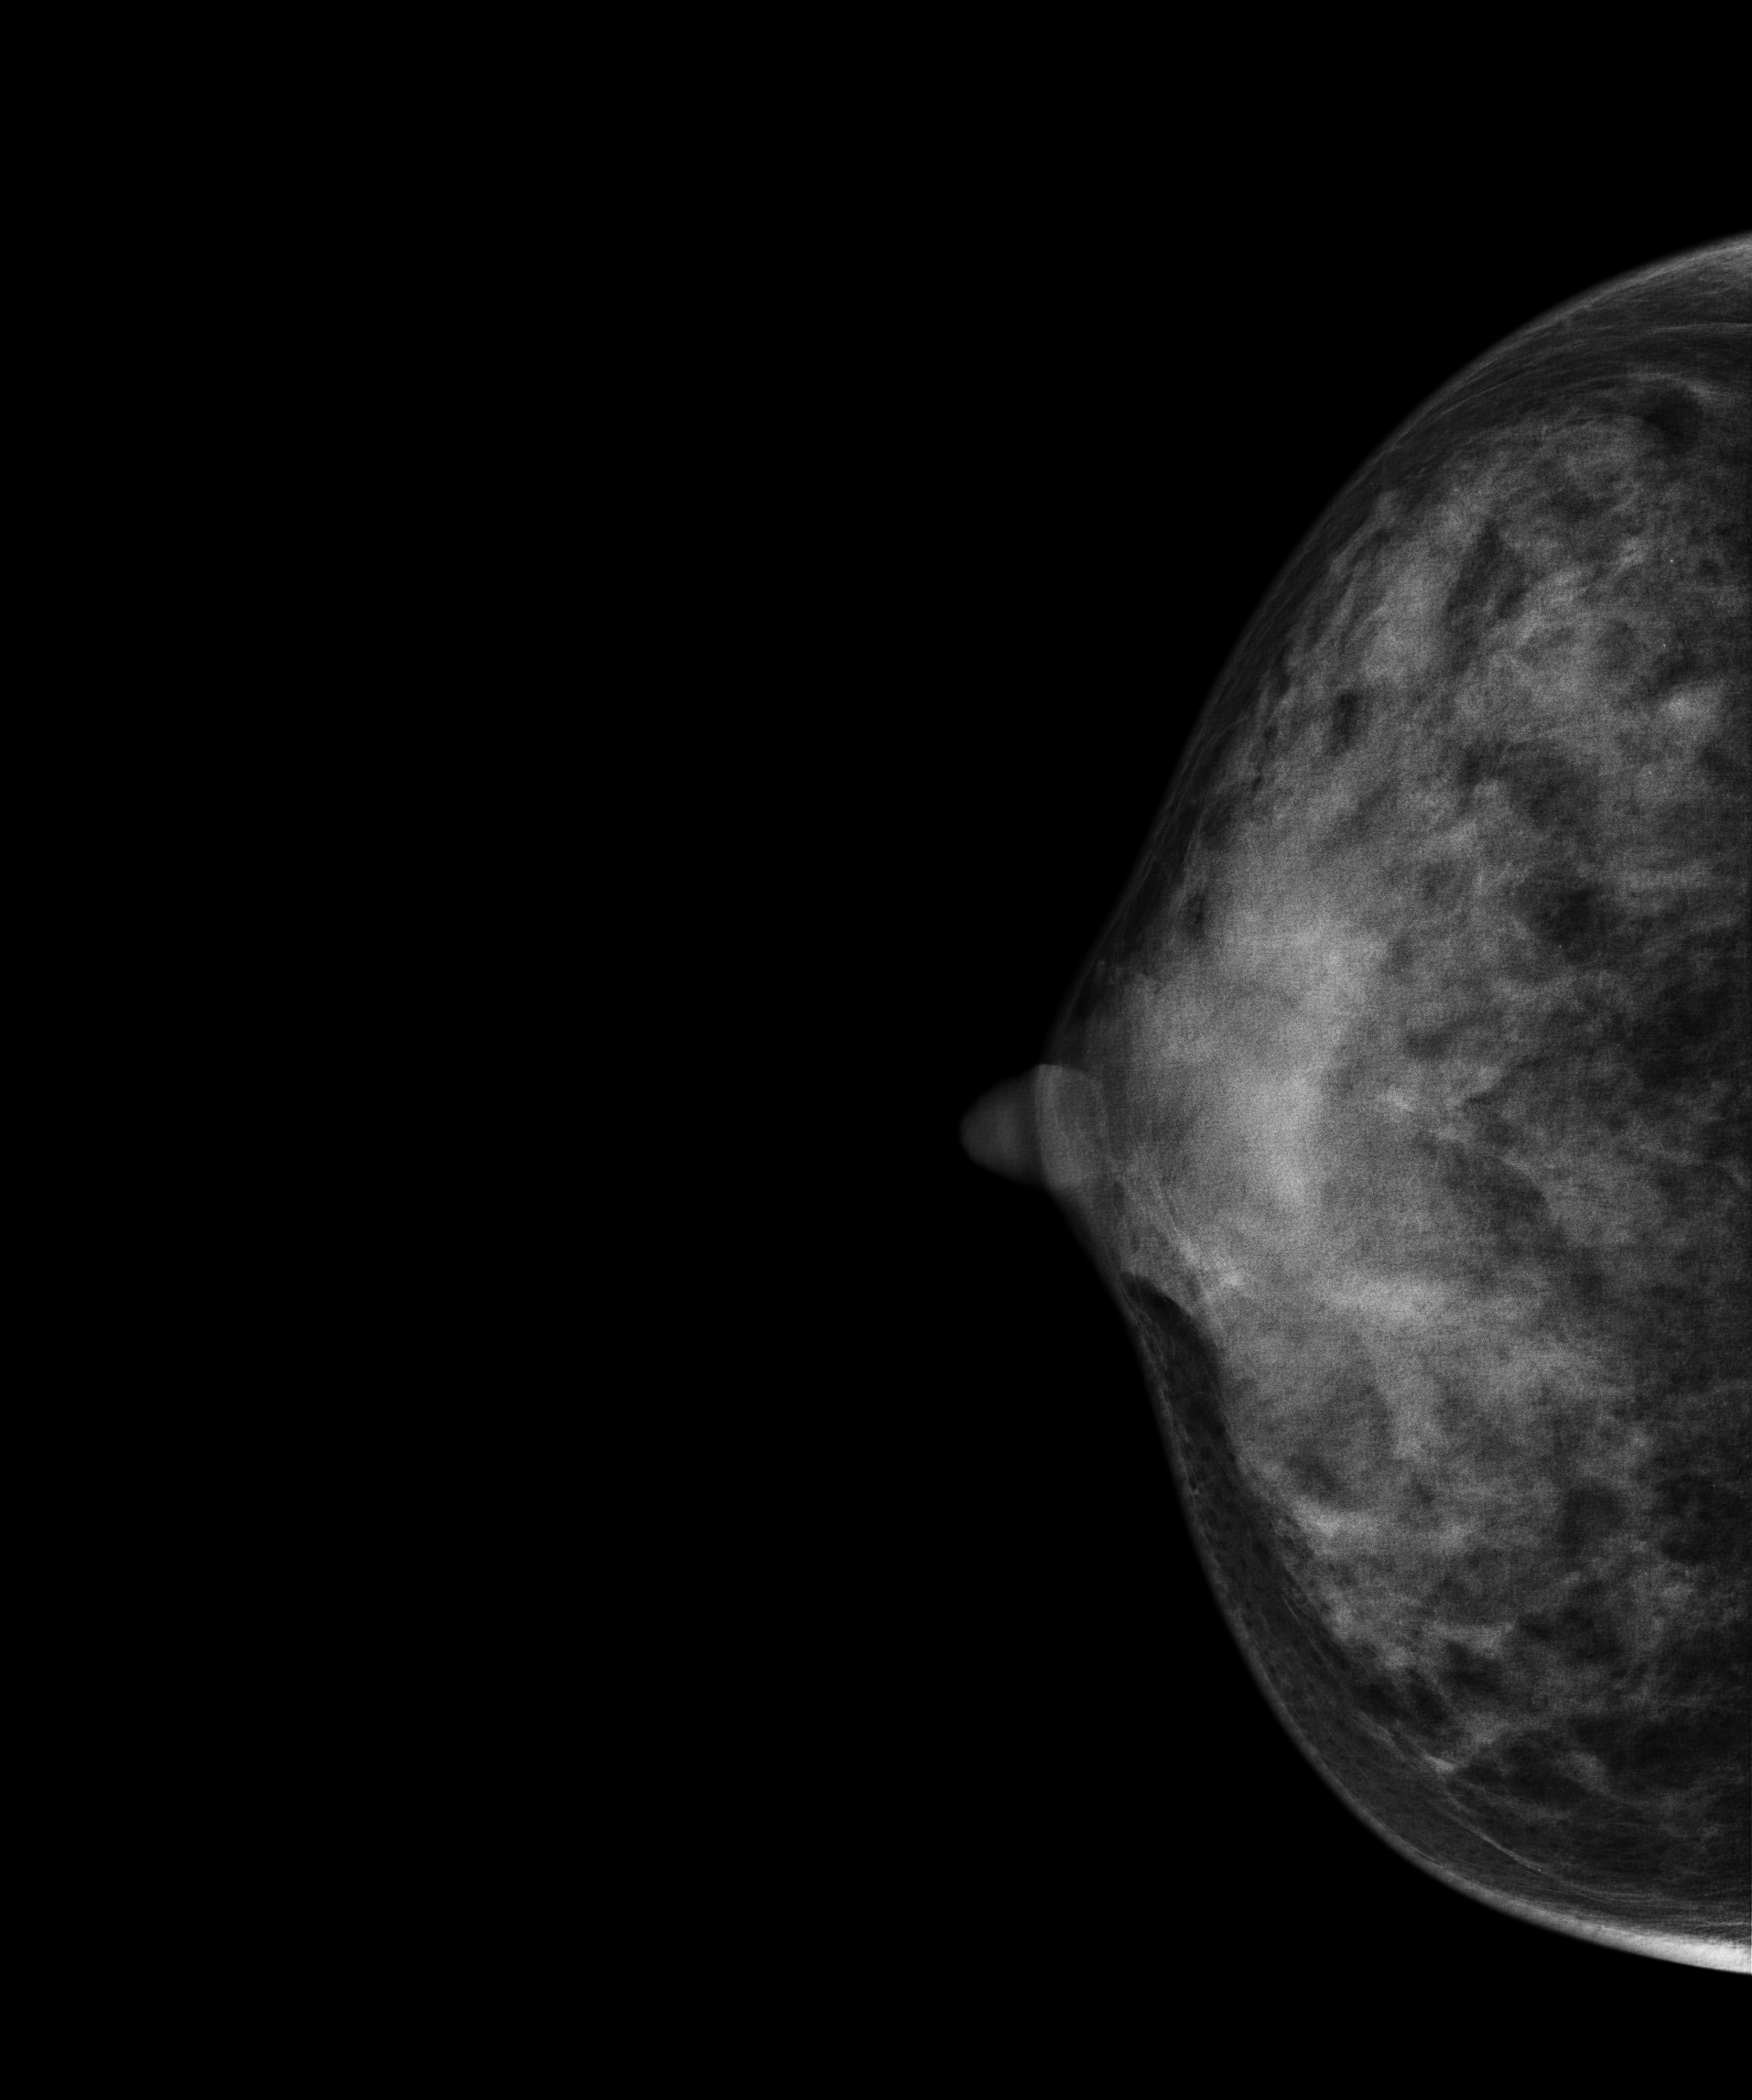
MLO mammogram of the right breast. 45 y/o patient.
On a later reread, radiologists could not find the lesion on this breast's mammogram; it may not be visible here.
This breast has a mass, biopsy-proven benign.